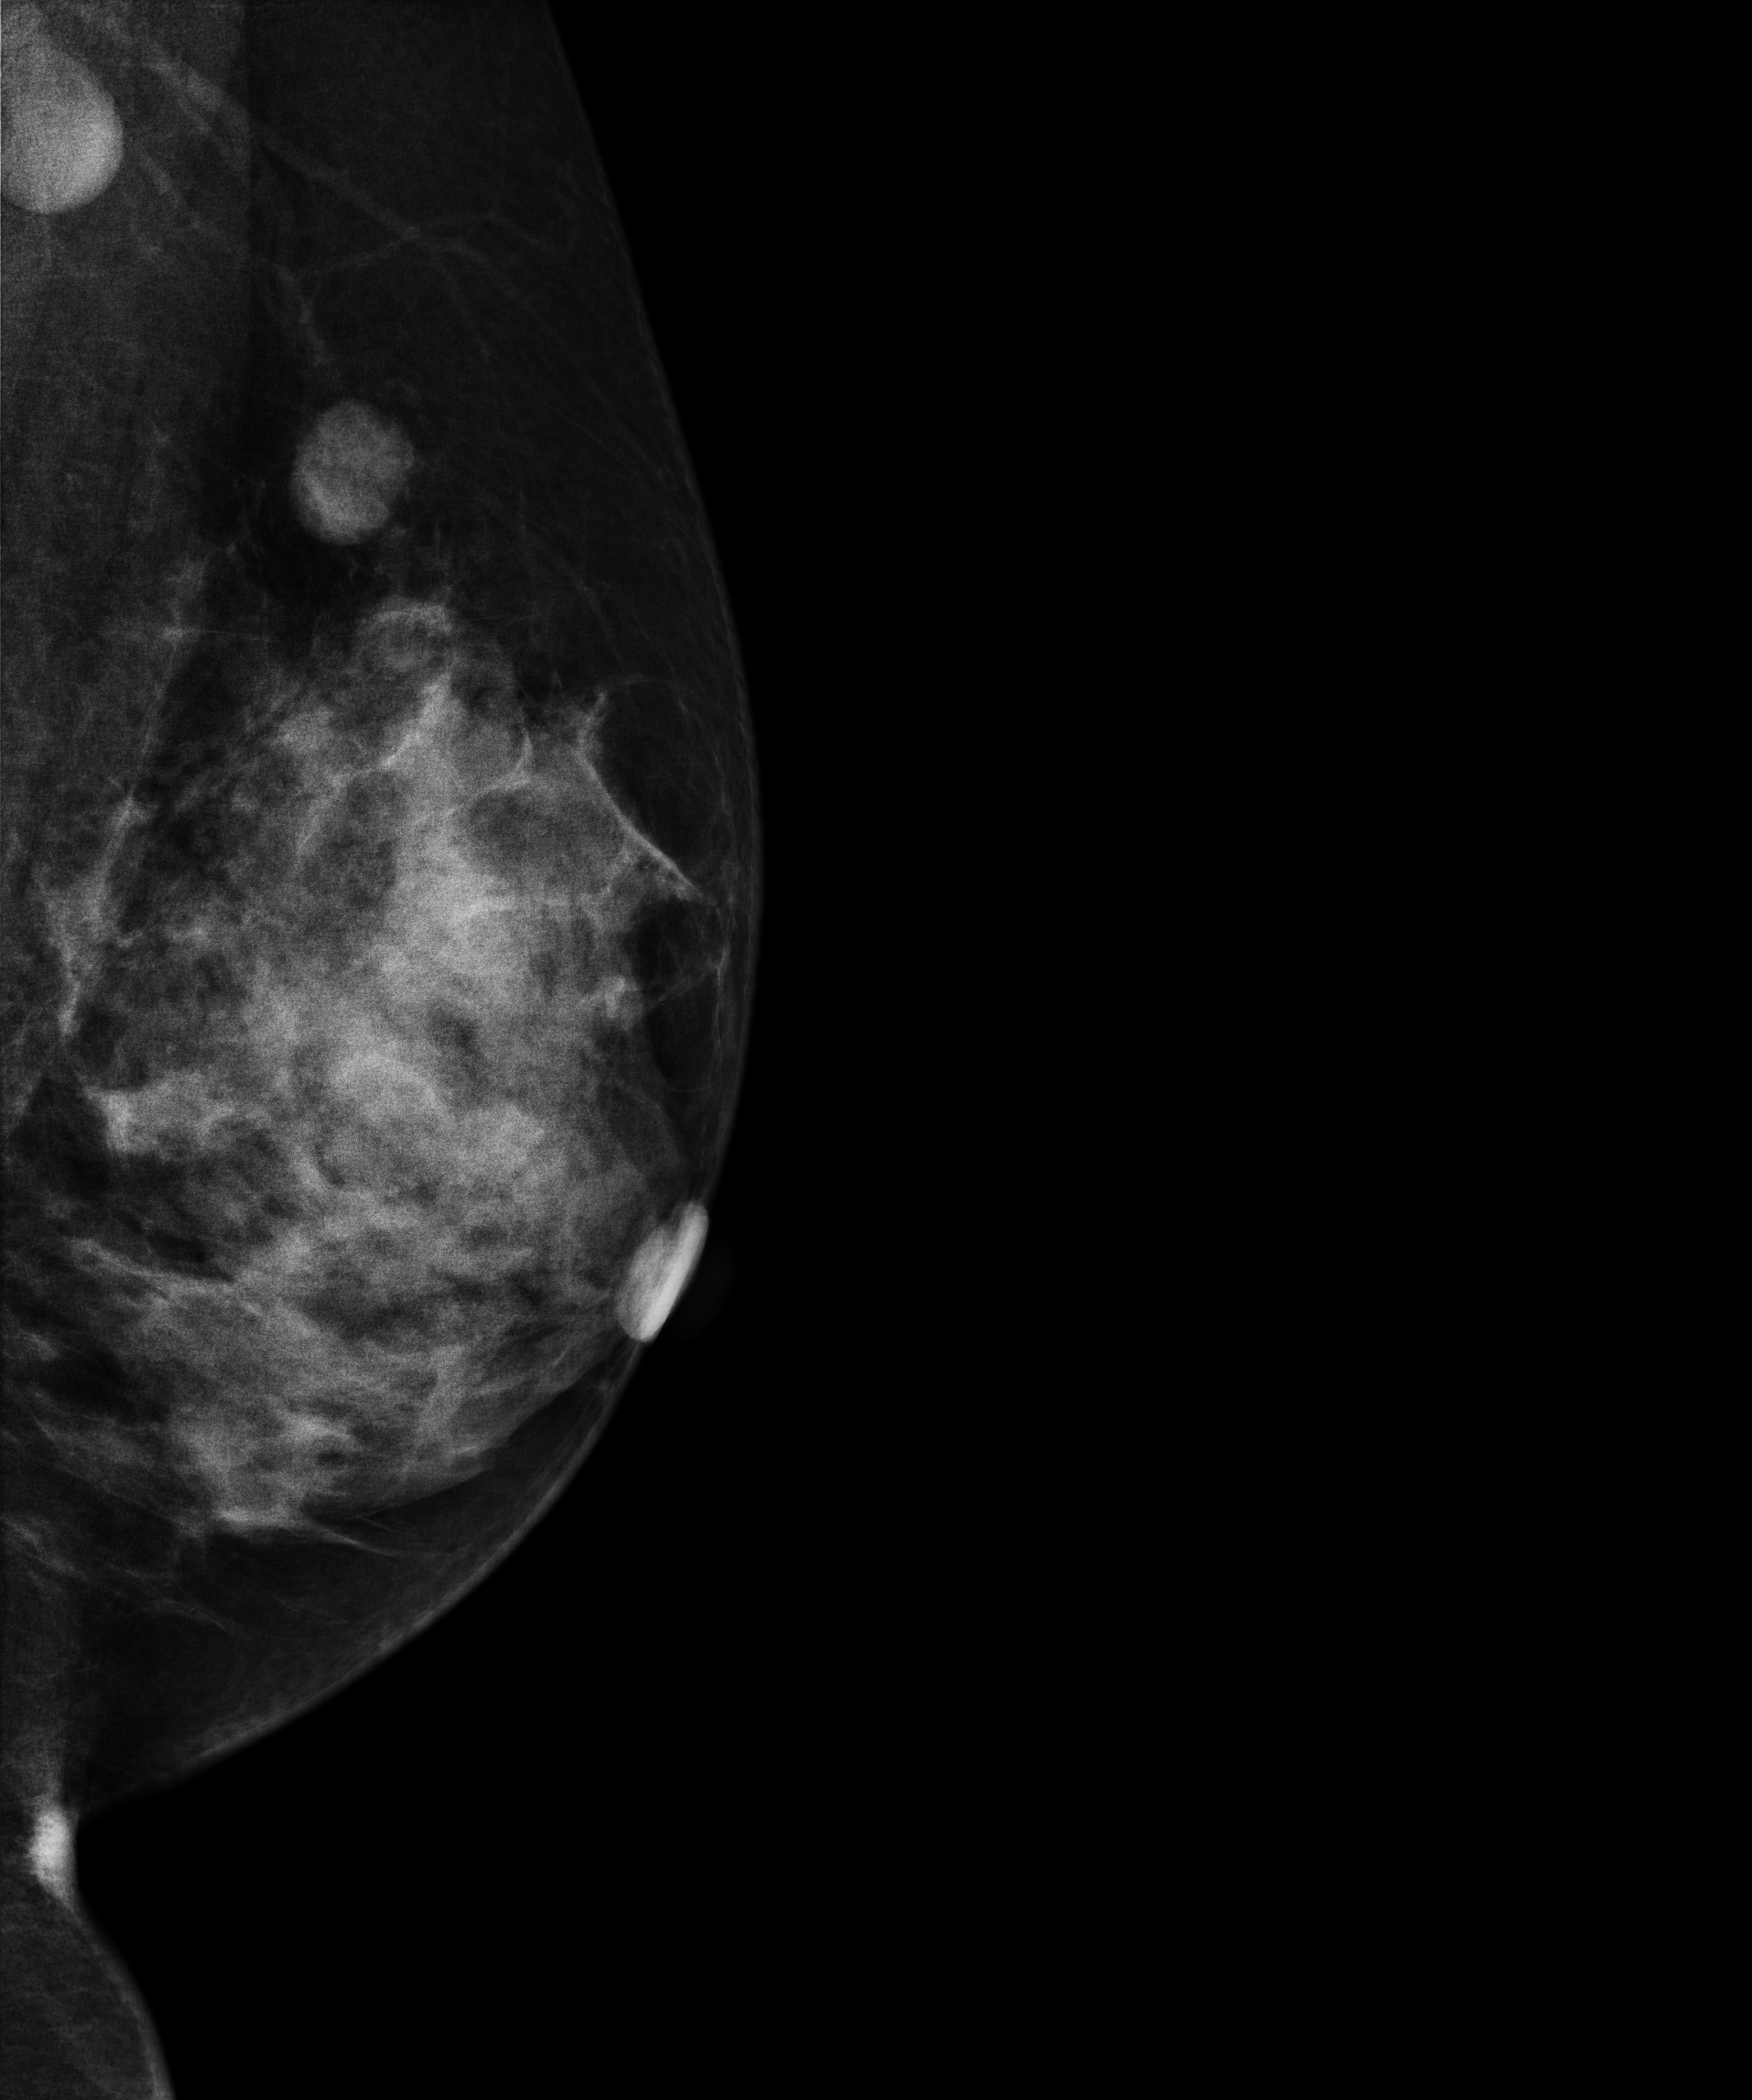
Left-breast mammogram, MLO. Patient age 49.
This breast has a mass, biopsy-confirmed malignant.